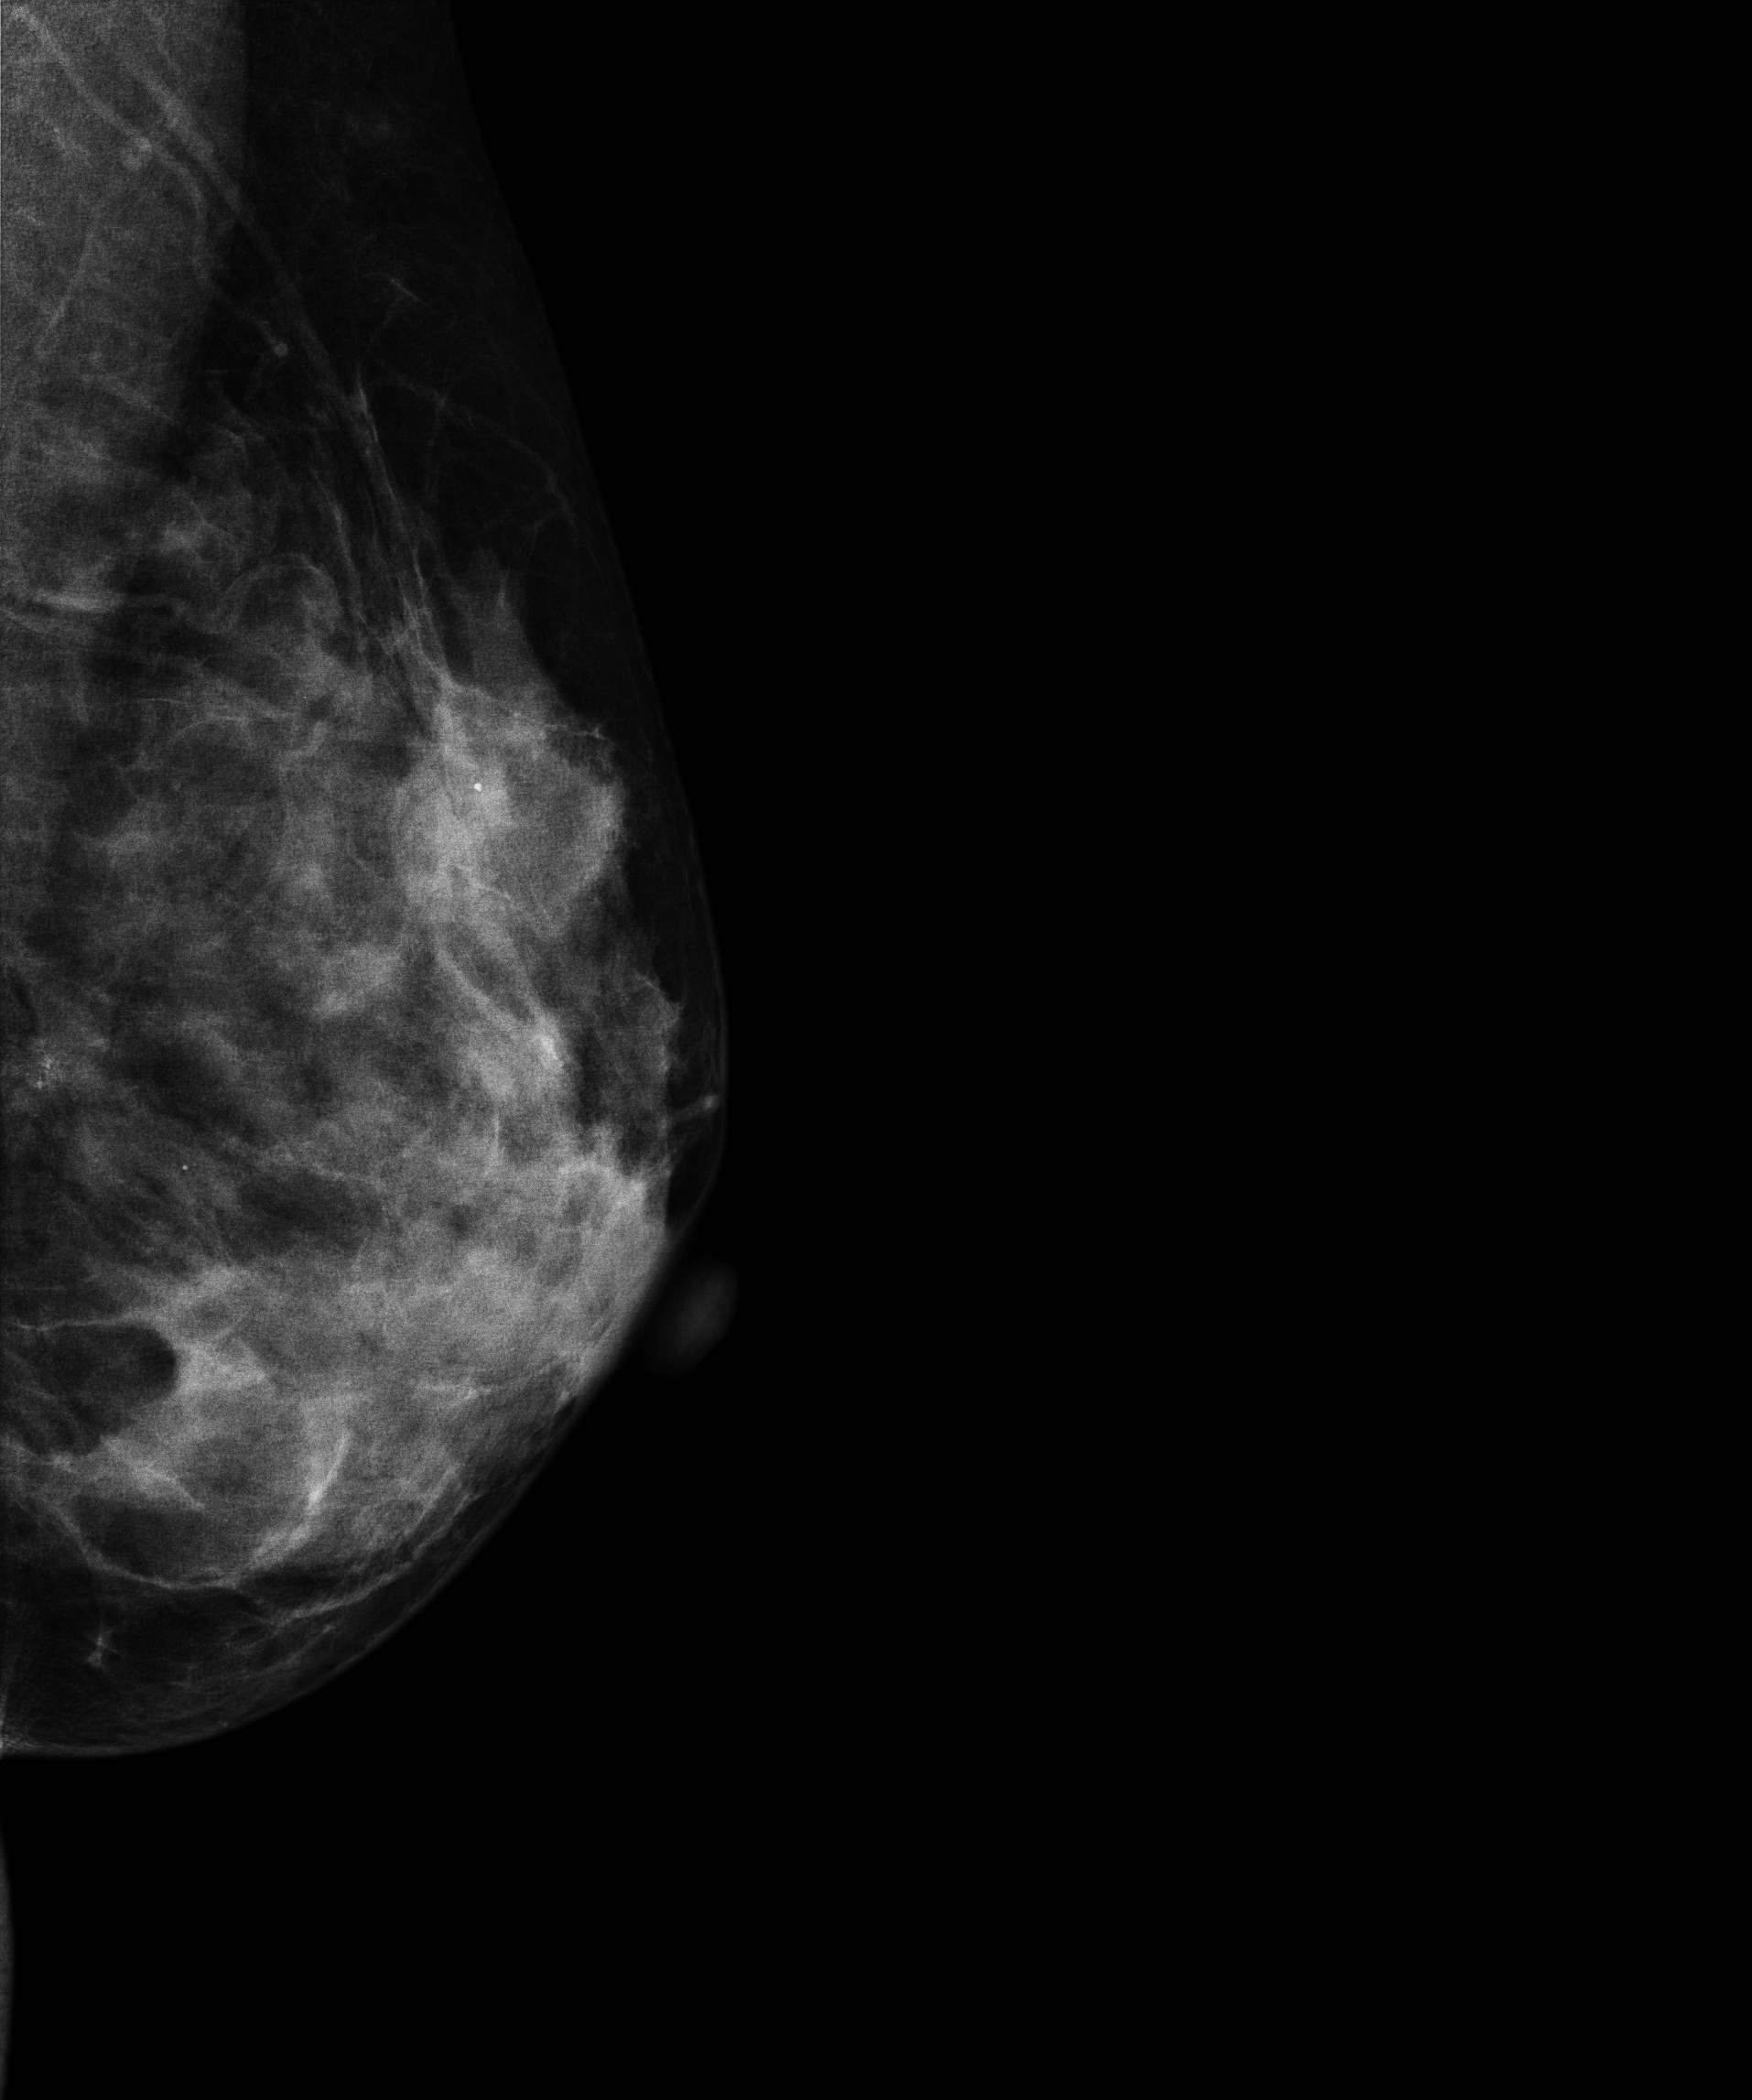
Digital mammography. Left breast, MLO projection. Patient age 41.
This breast has a mass and calcifications, pathology-confirmed malignant. Molecular subtype: luminal B.